Mammogram — left medio-lateral oblique. 52-year-old patient.
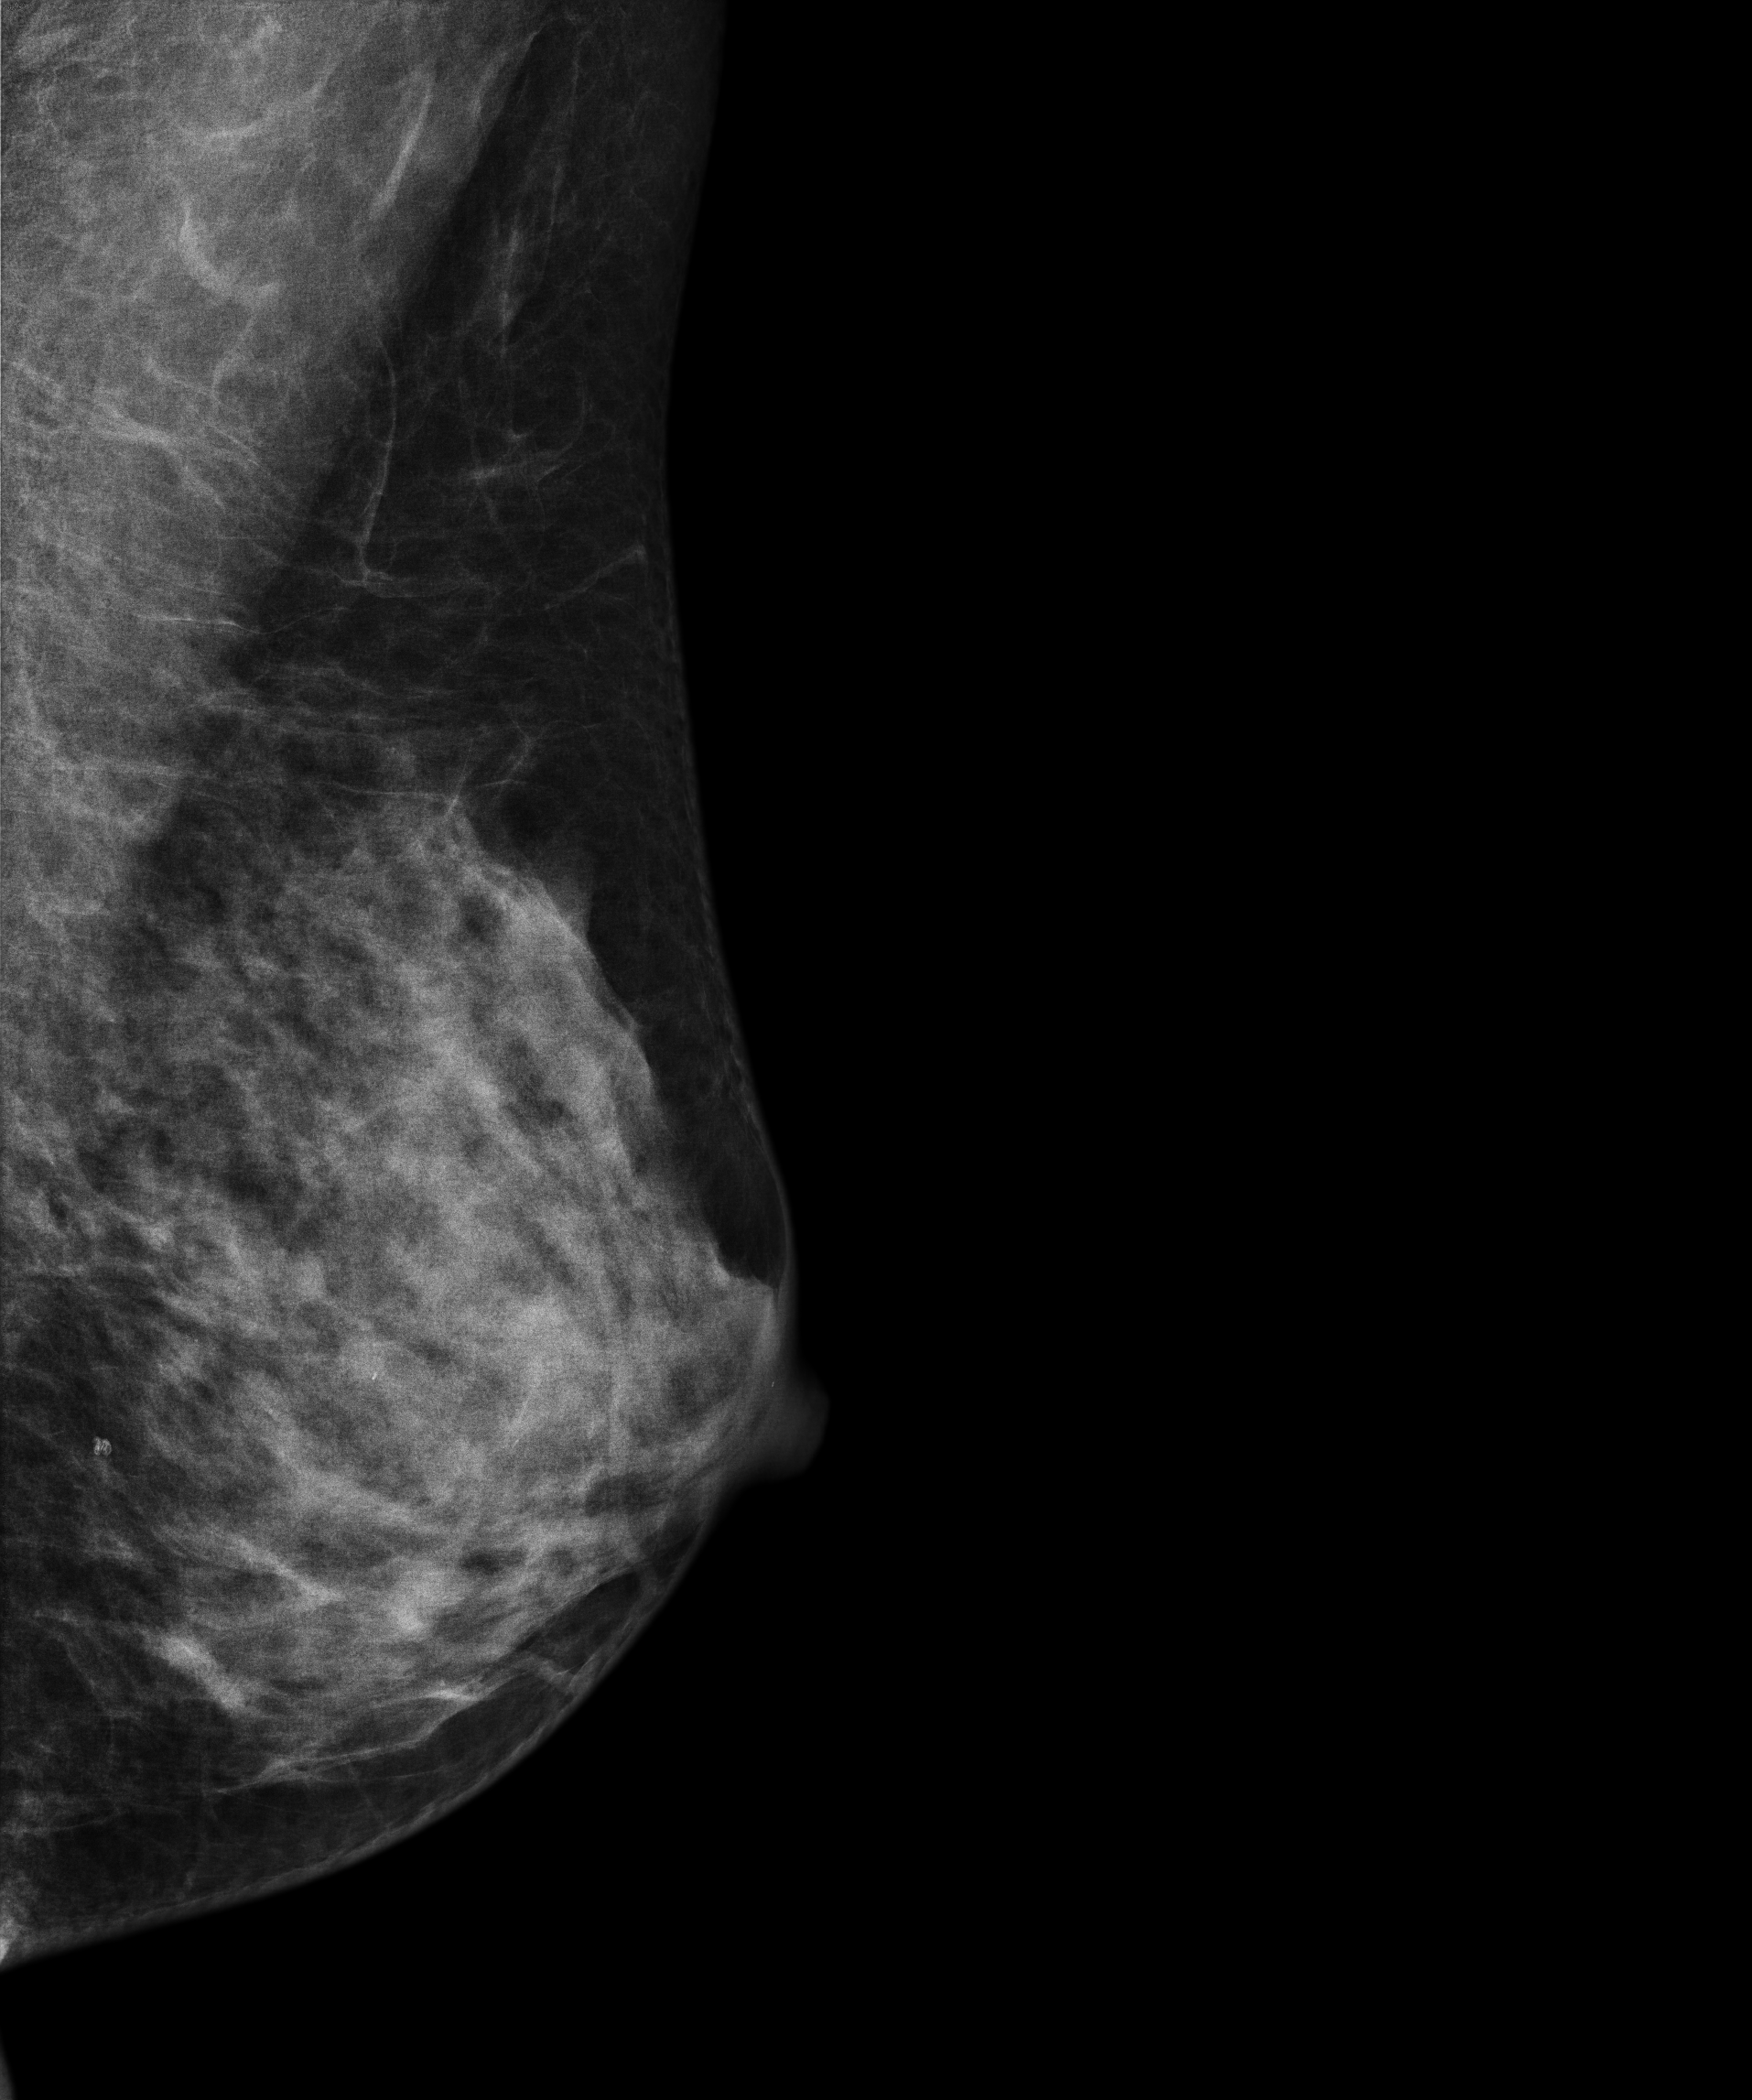
This breast has calcifications, biopsy-confirmed benign.